Medio-lateral oblique mammogram of the right breast. 60 y/o patient.
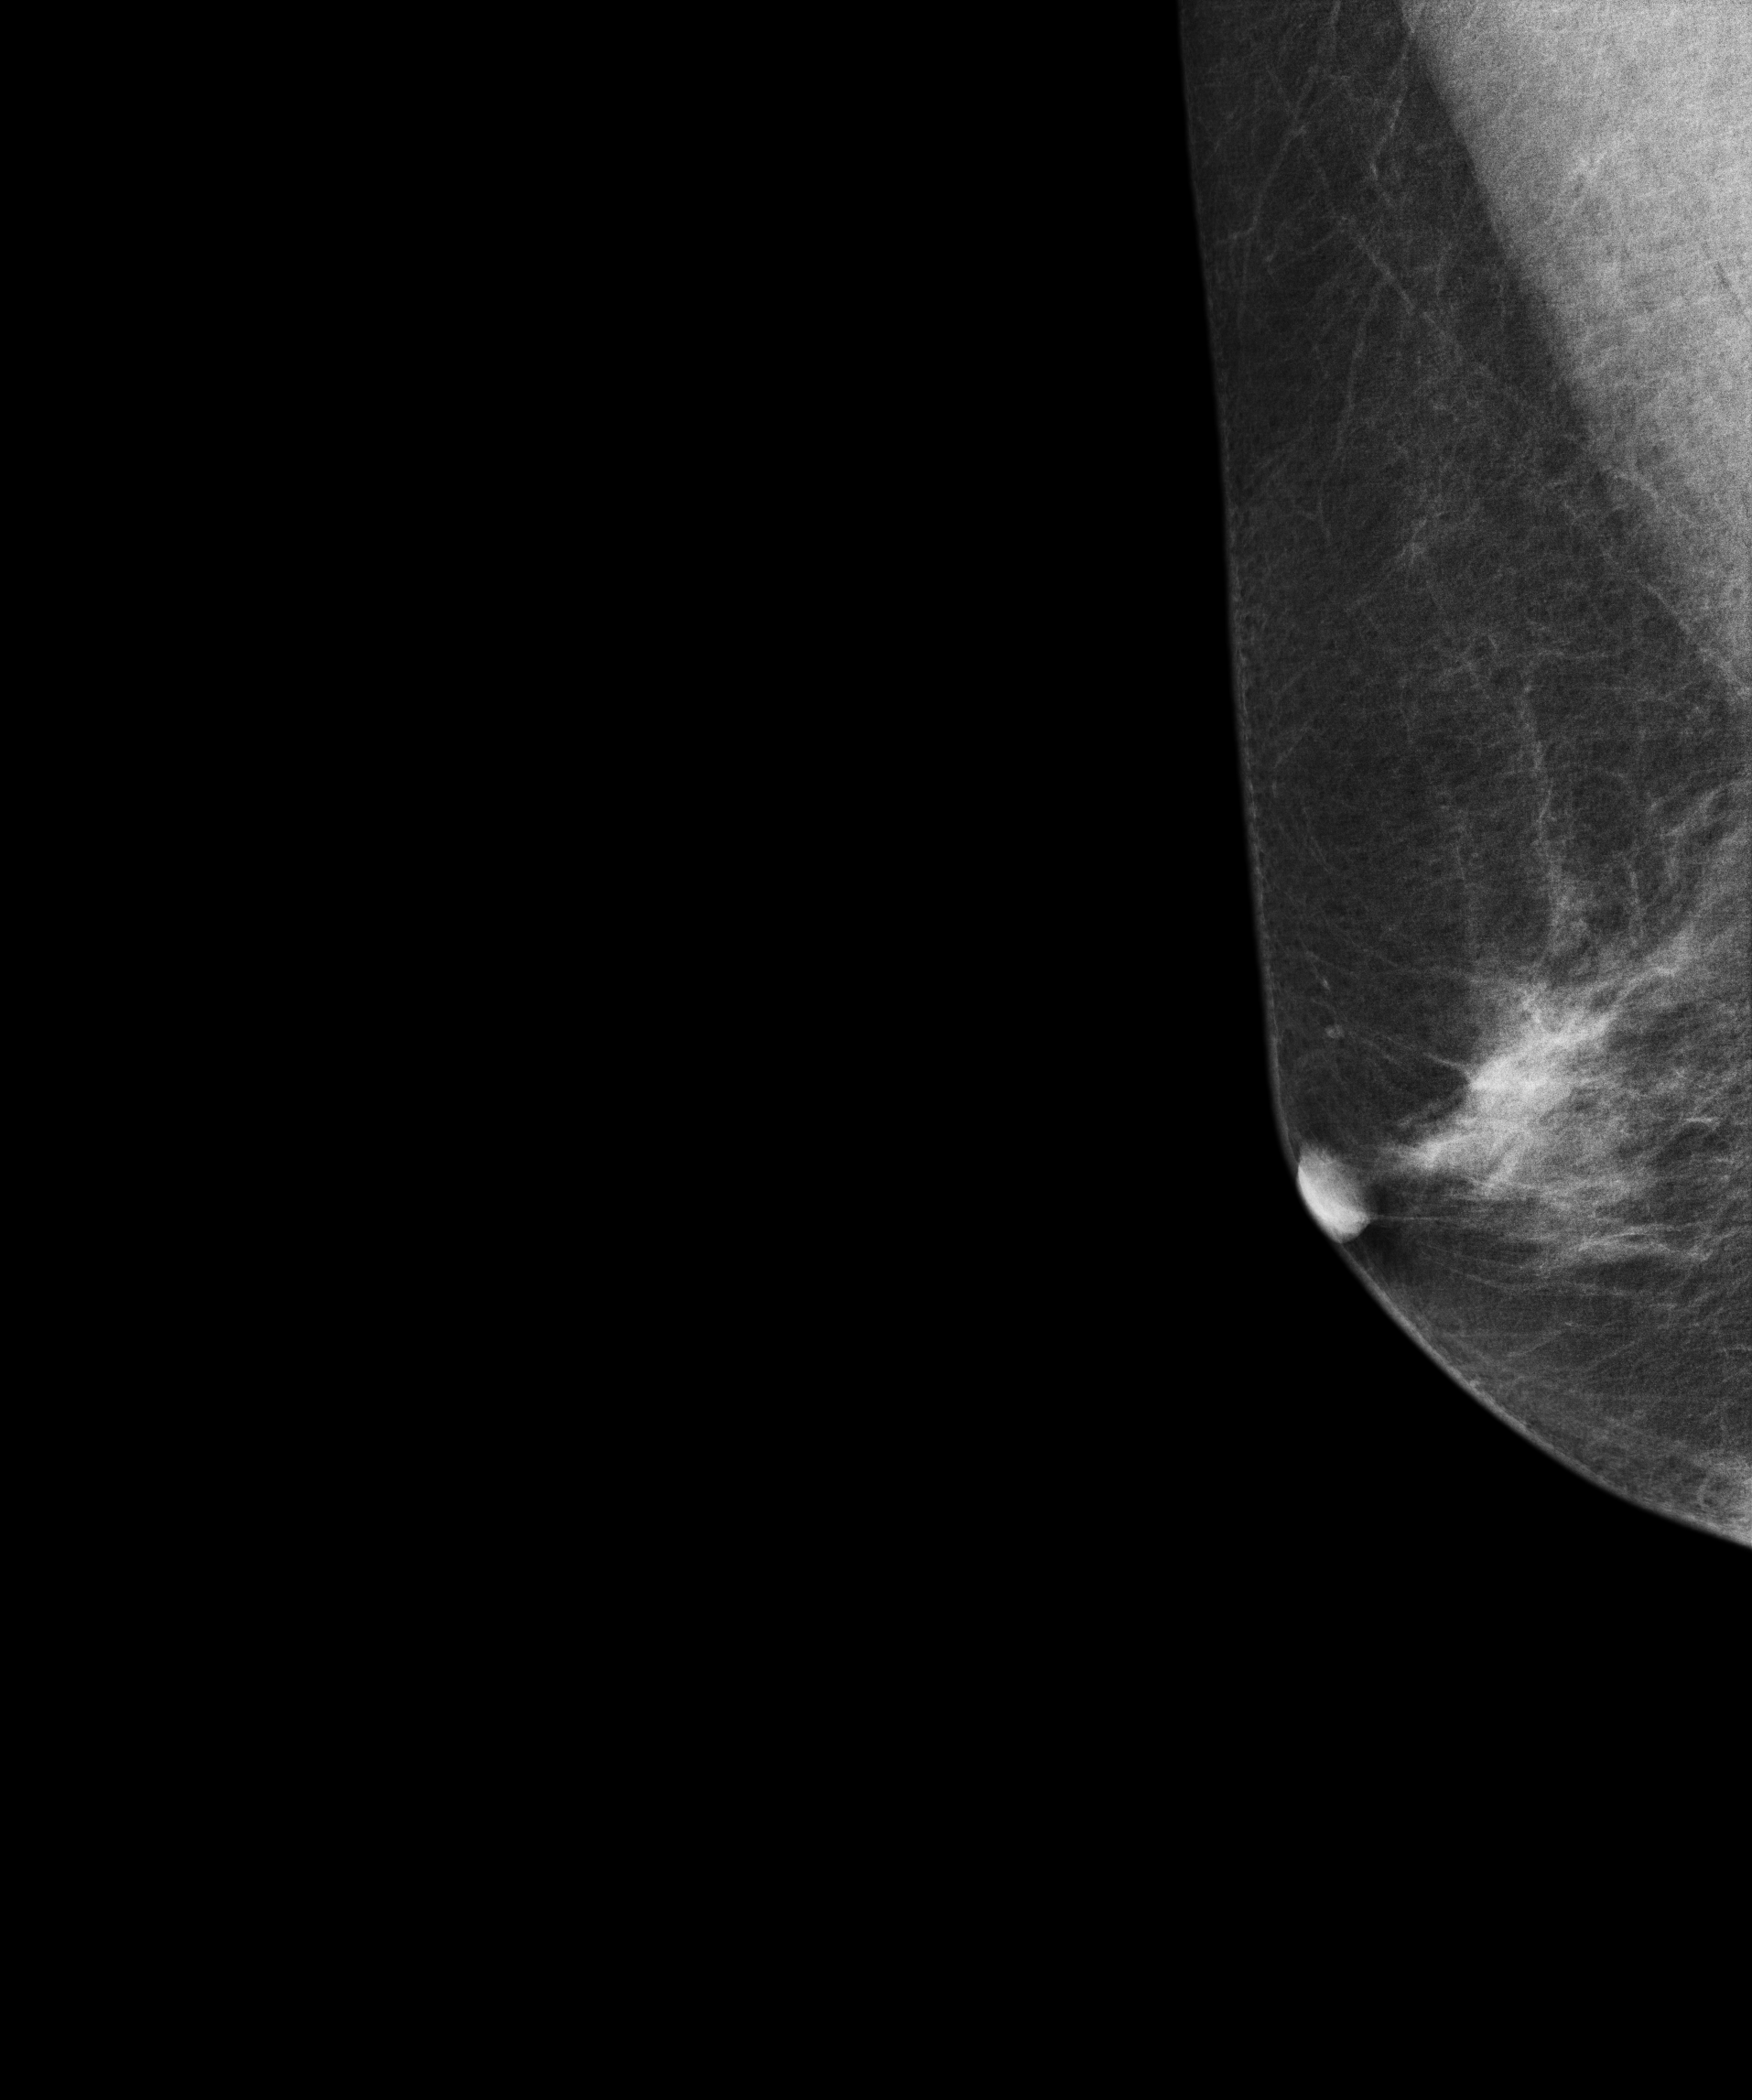
This breast has a mass, pathology-confirmed malignant. Molecular subtype: luminal B.